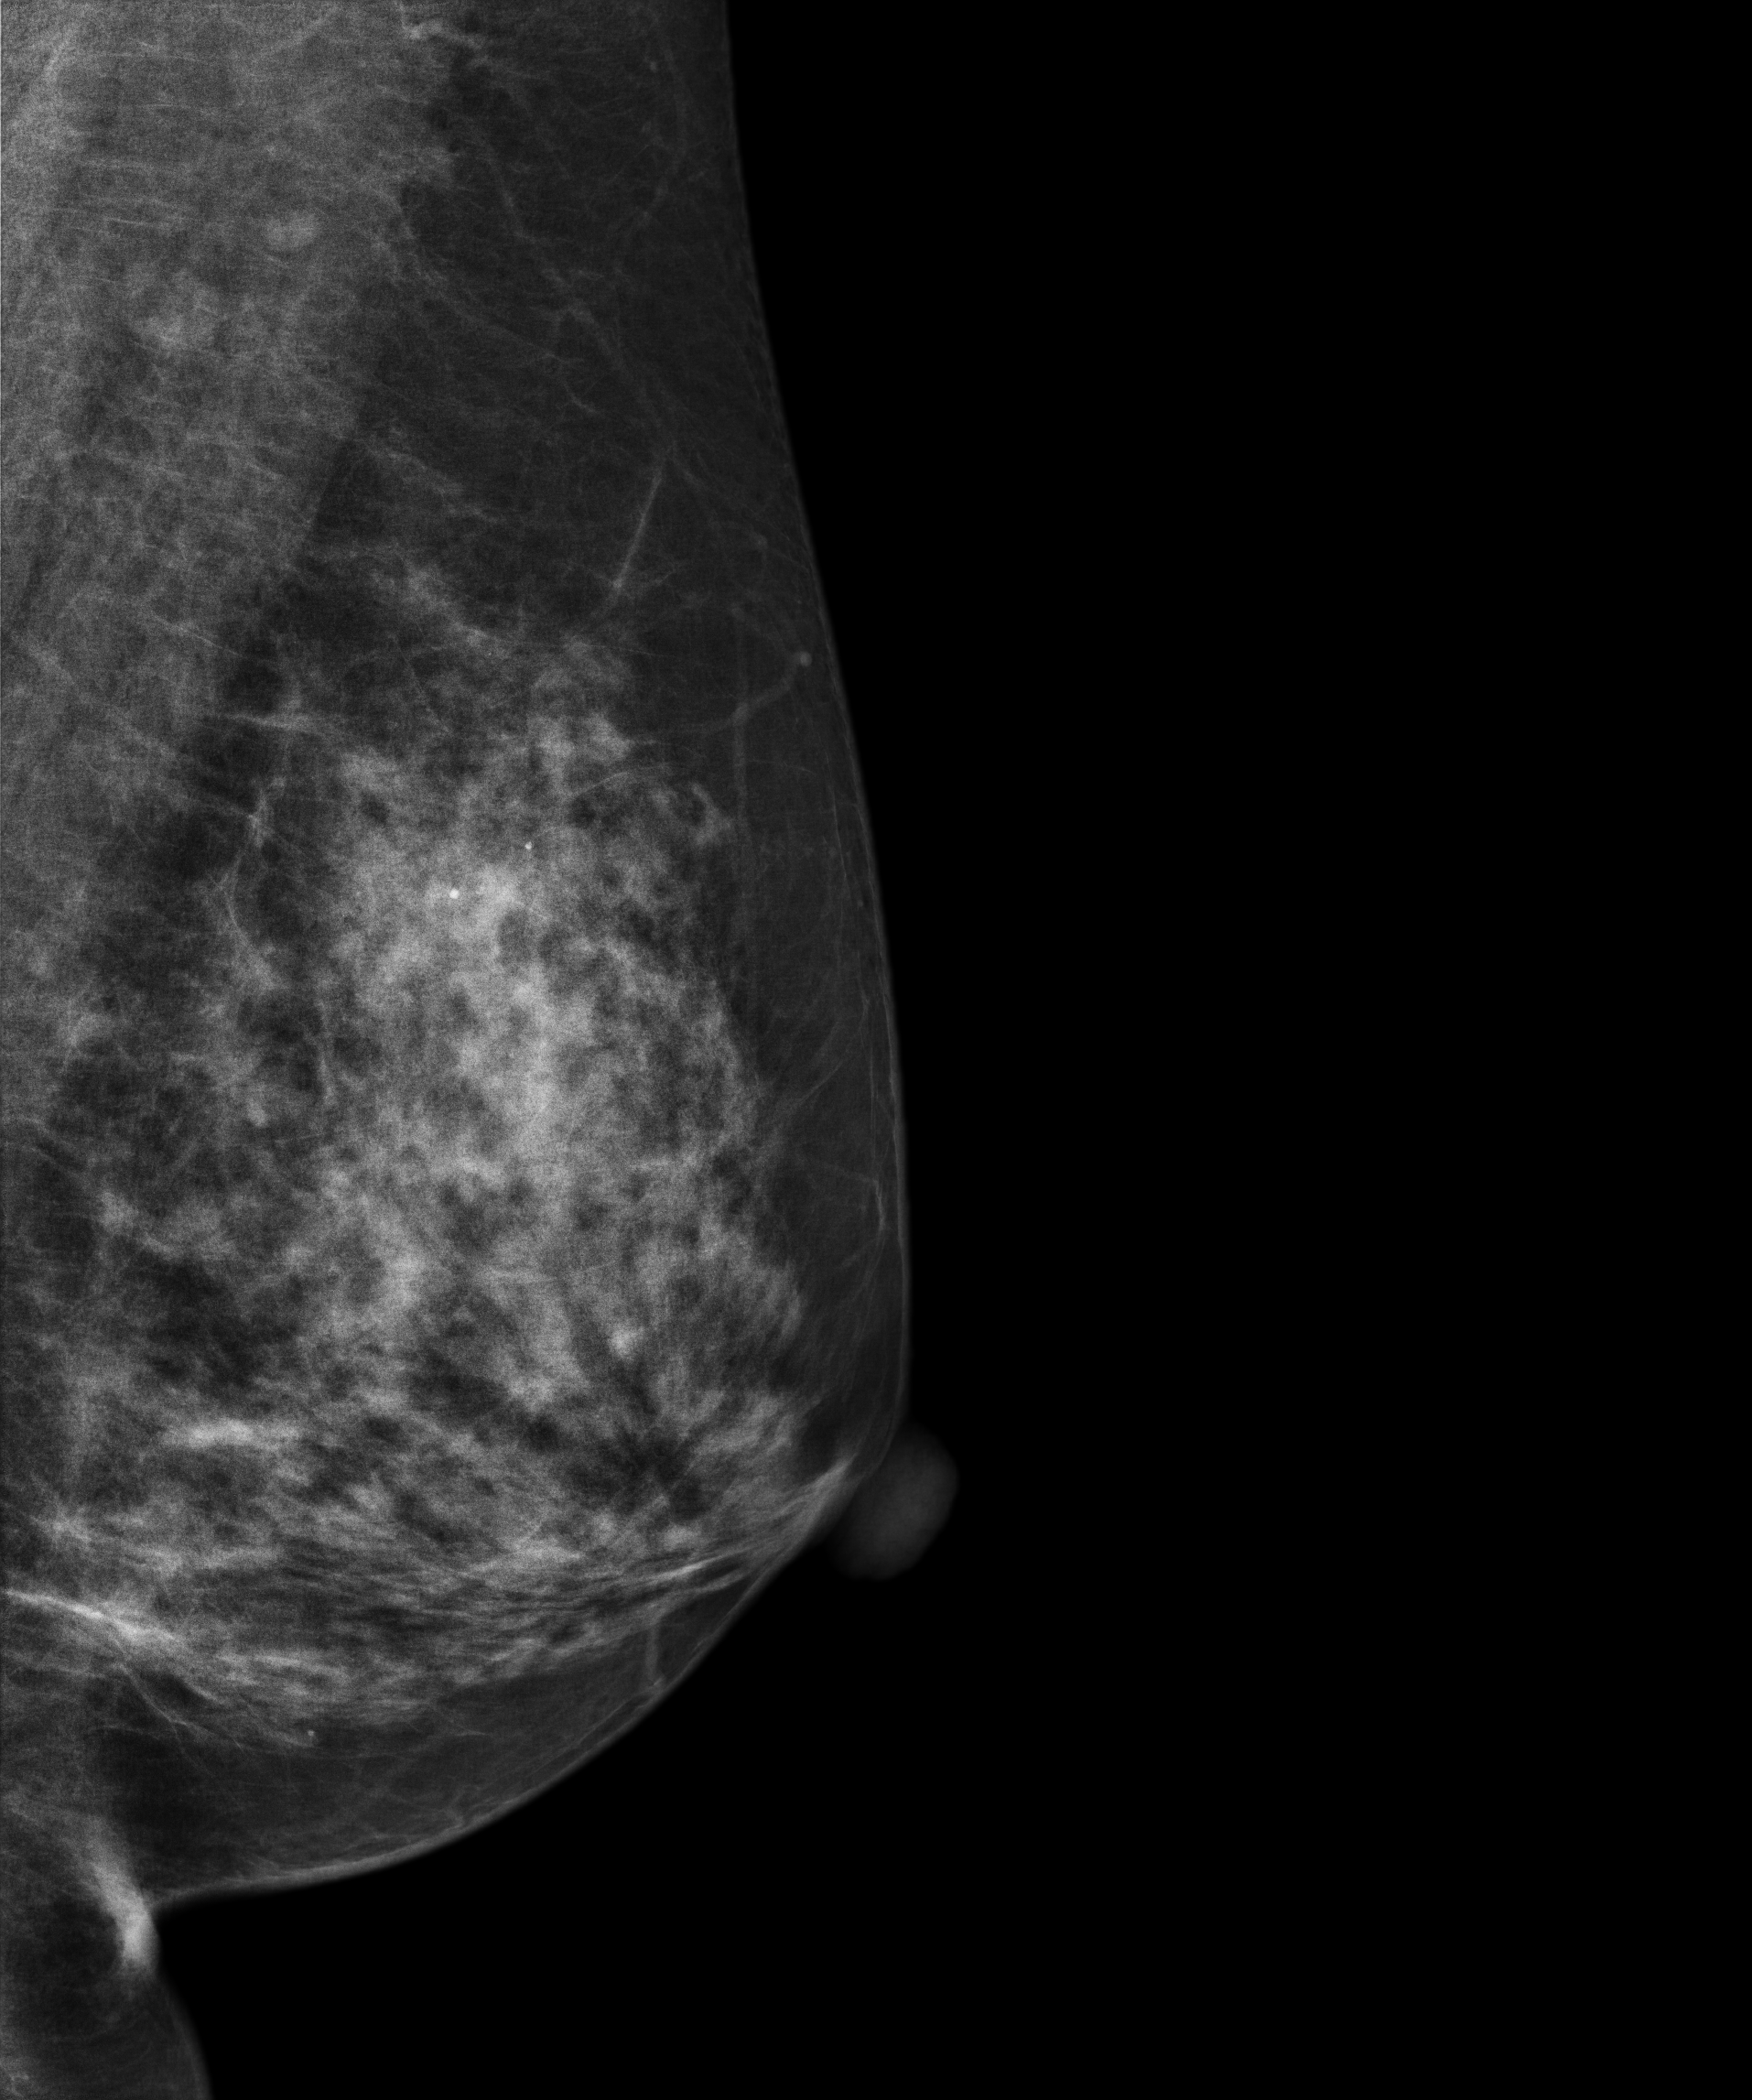
Left-breast mammogram, medio-lateral oblique. Patient age 45.
Contralateral breast — no documented abnormality on this side.